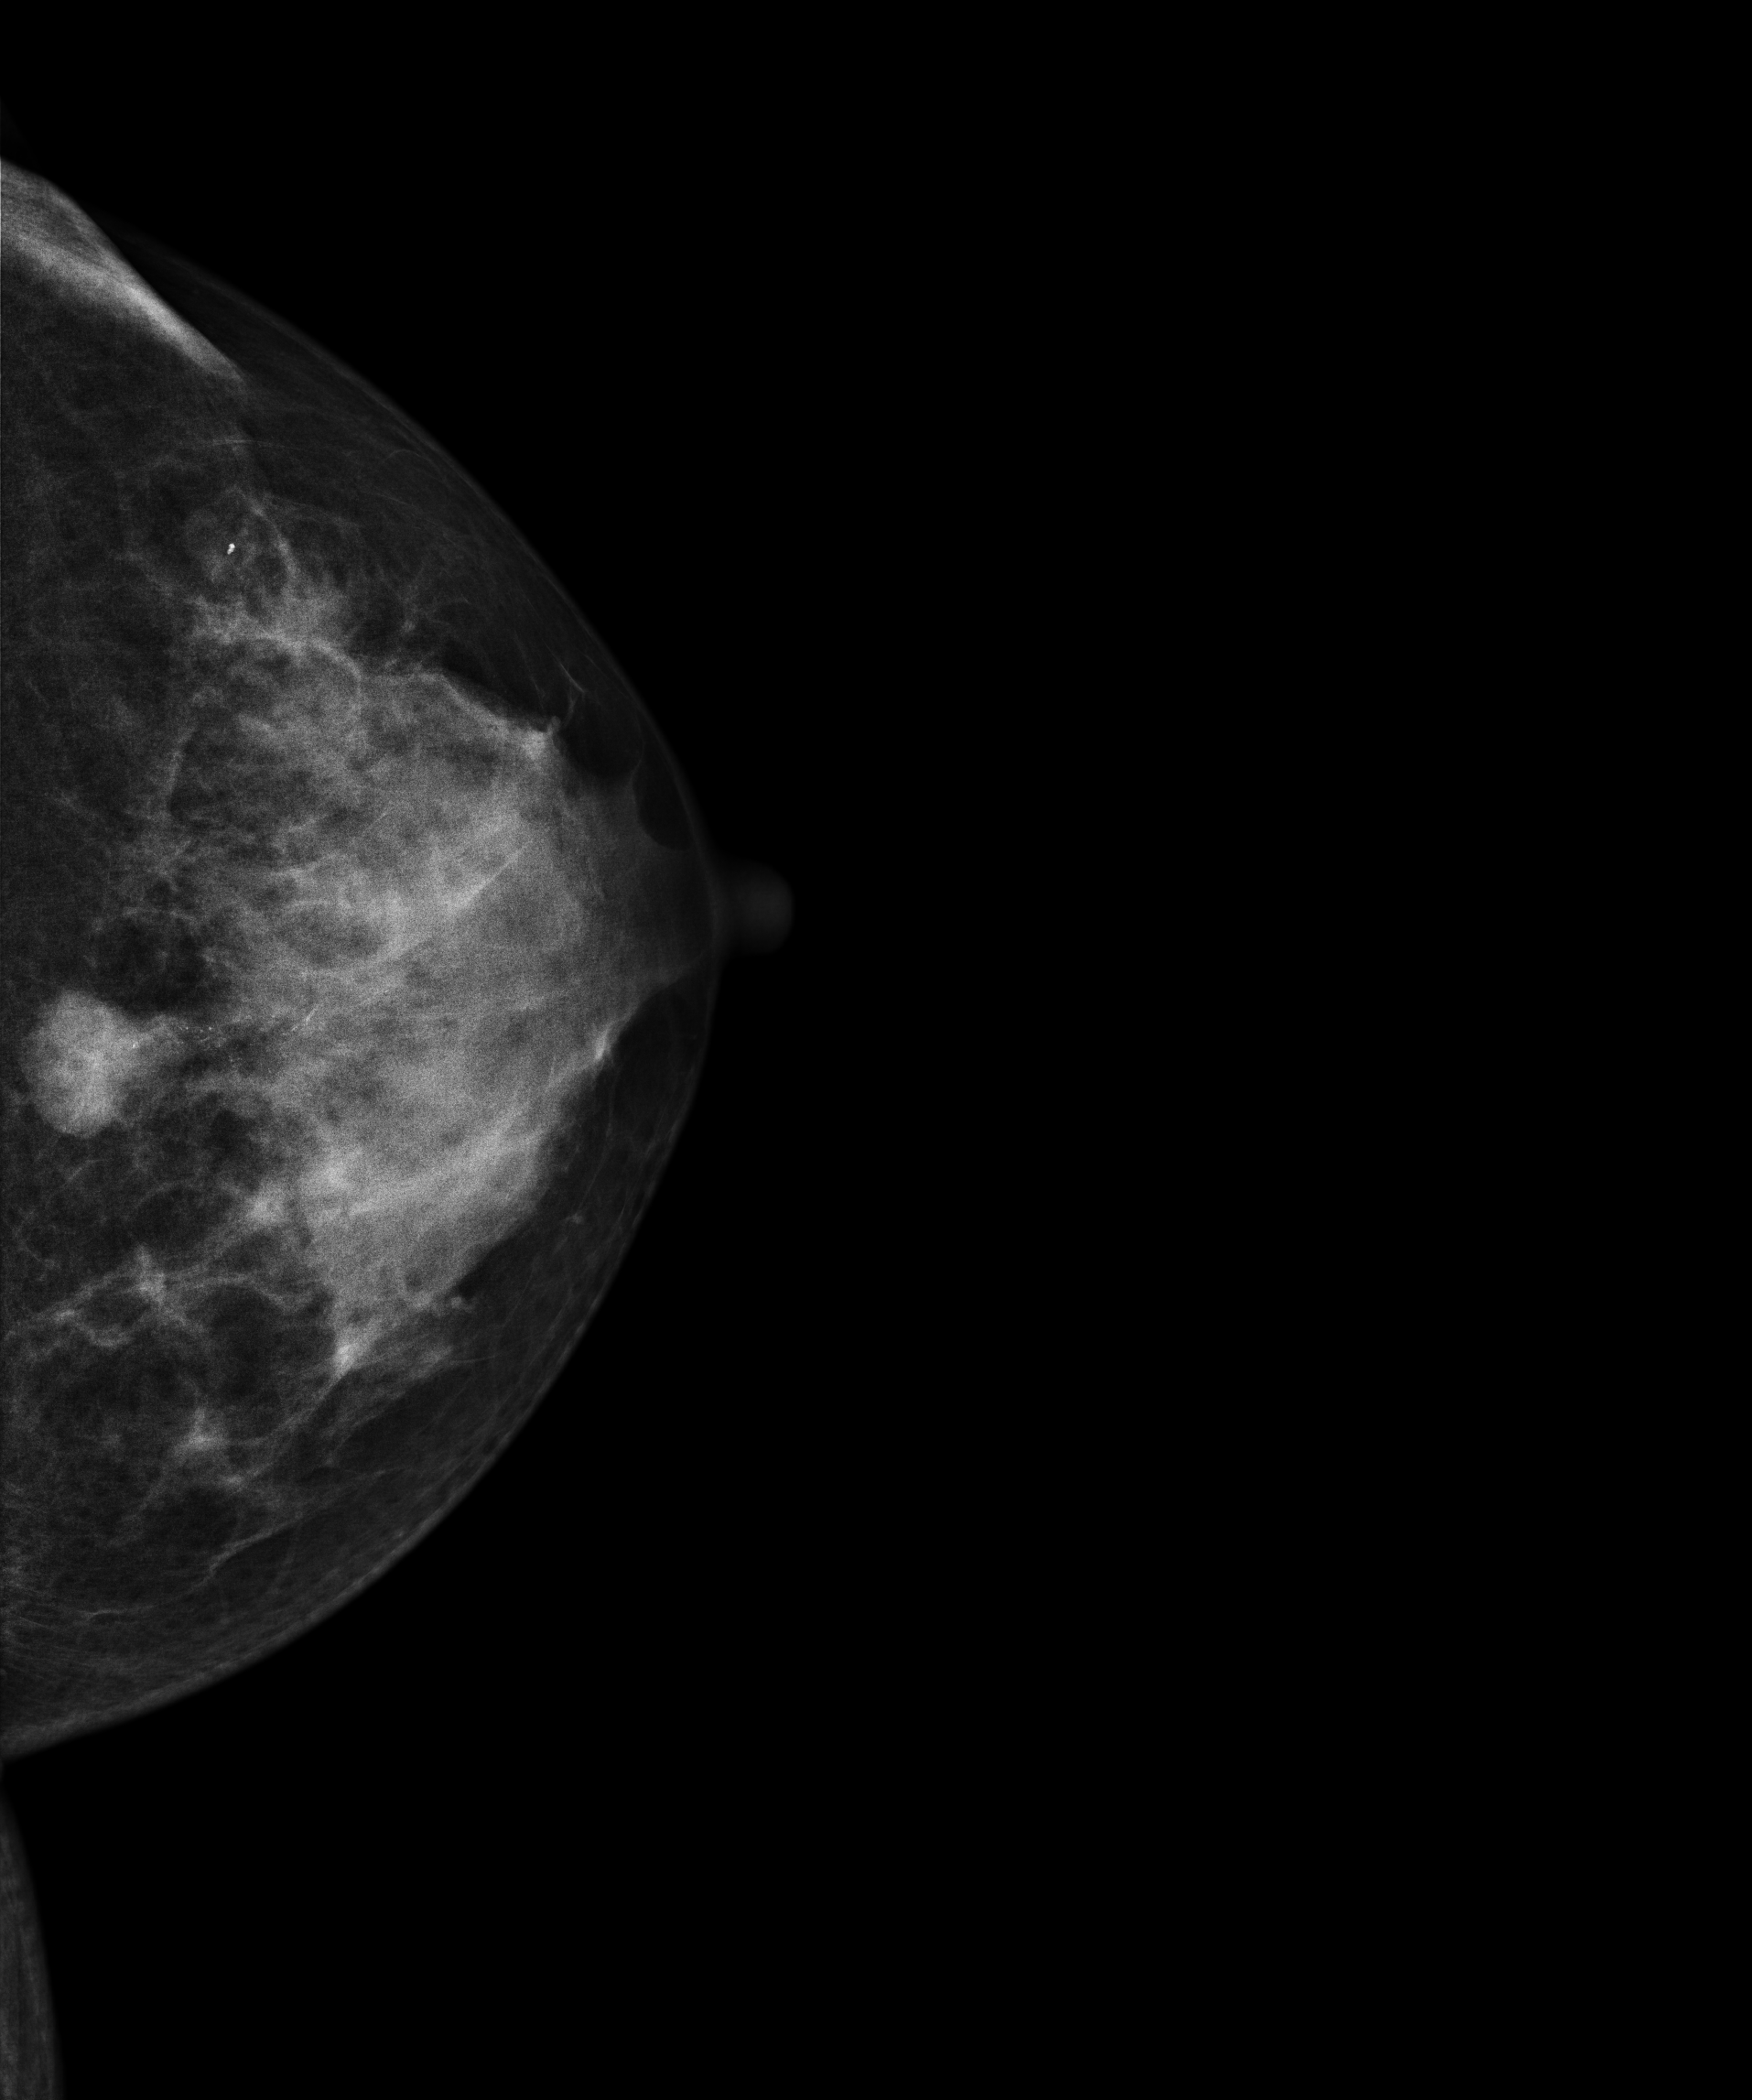
Digital mammography. Left breast, cranio-caudal projection. Patient age 55.
This breast has a mass and calcifications, pathology-confirmed malignant. Molecular subtype: triple-negative.